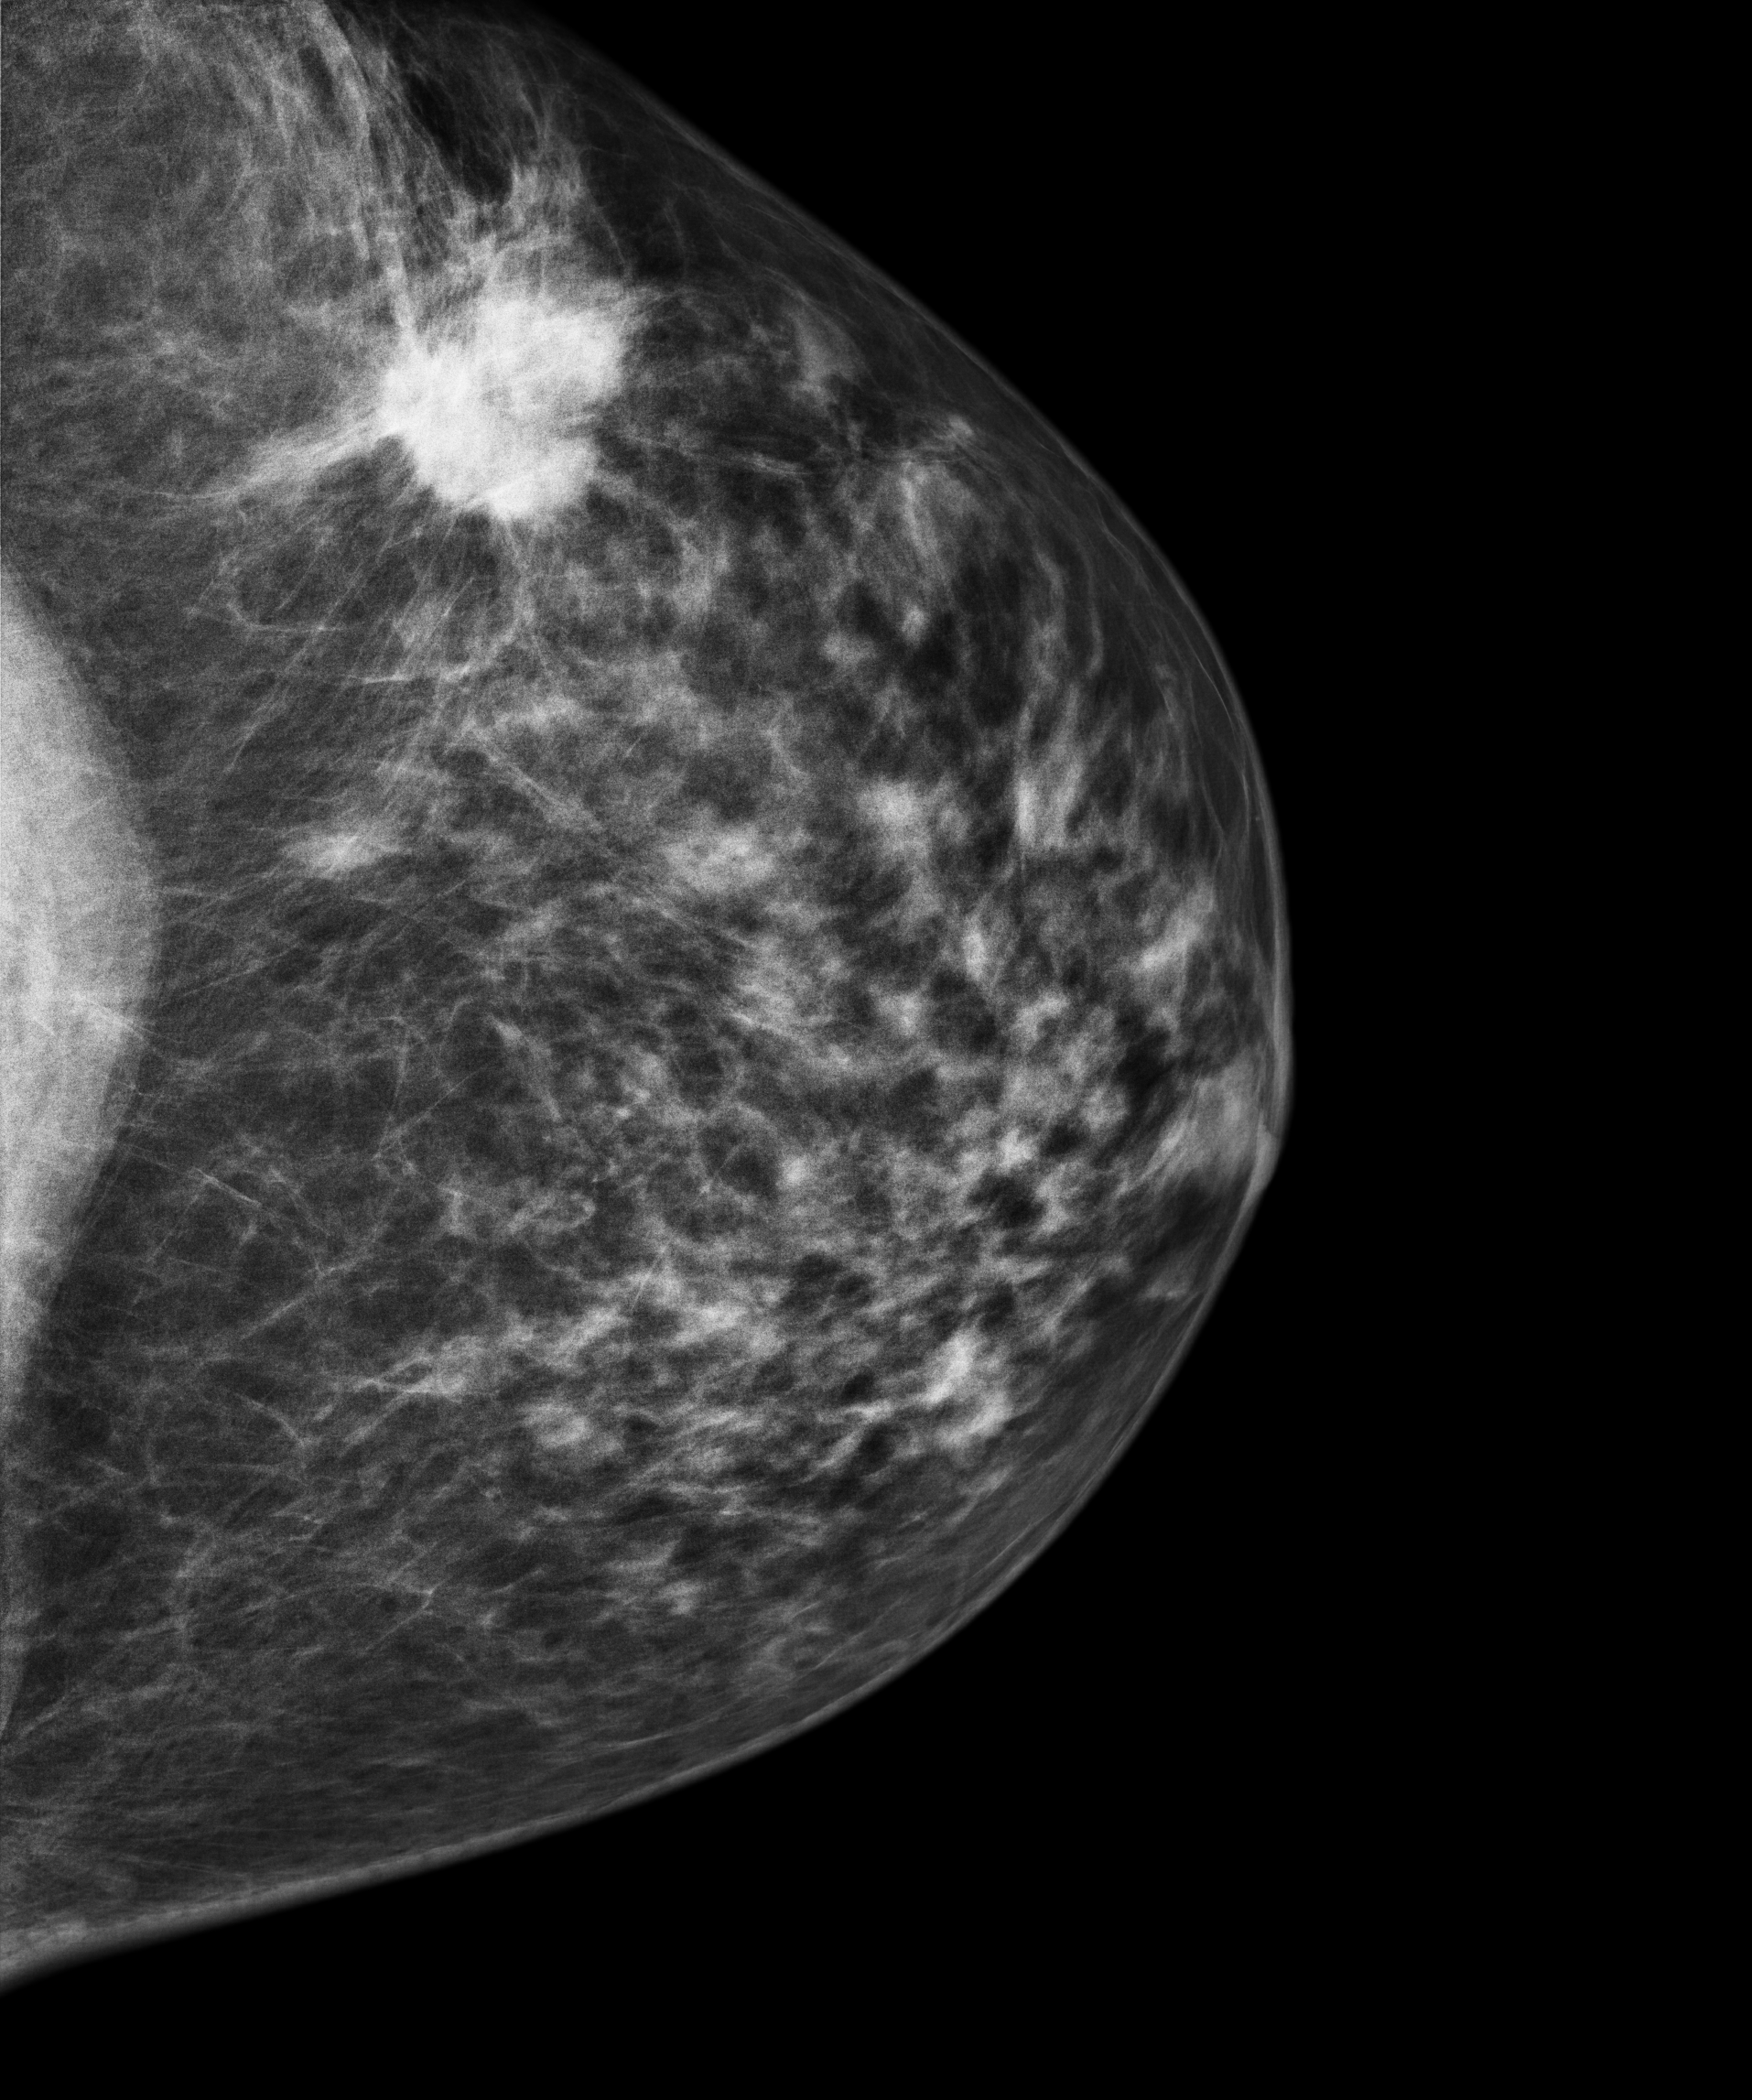
Mammogram, left breast, cranio-caudal view. 58-year-old patient.
This breast has a mass, biopsy-proven malignant.